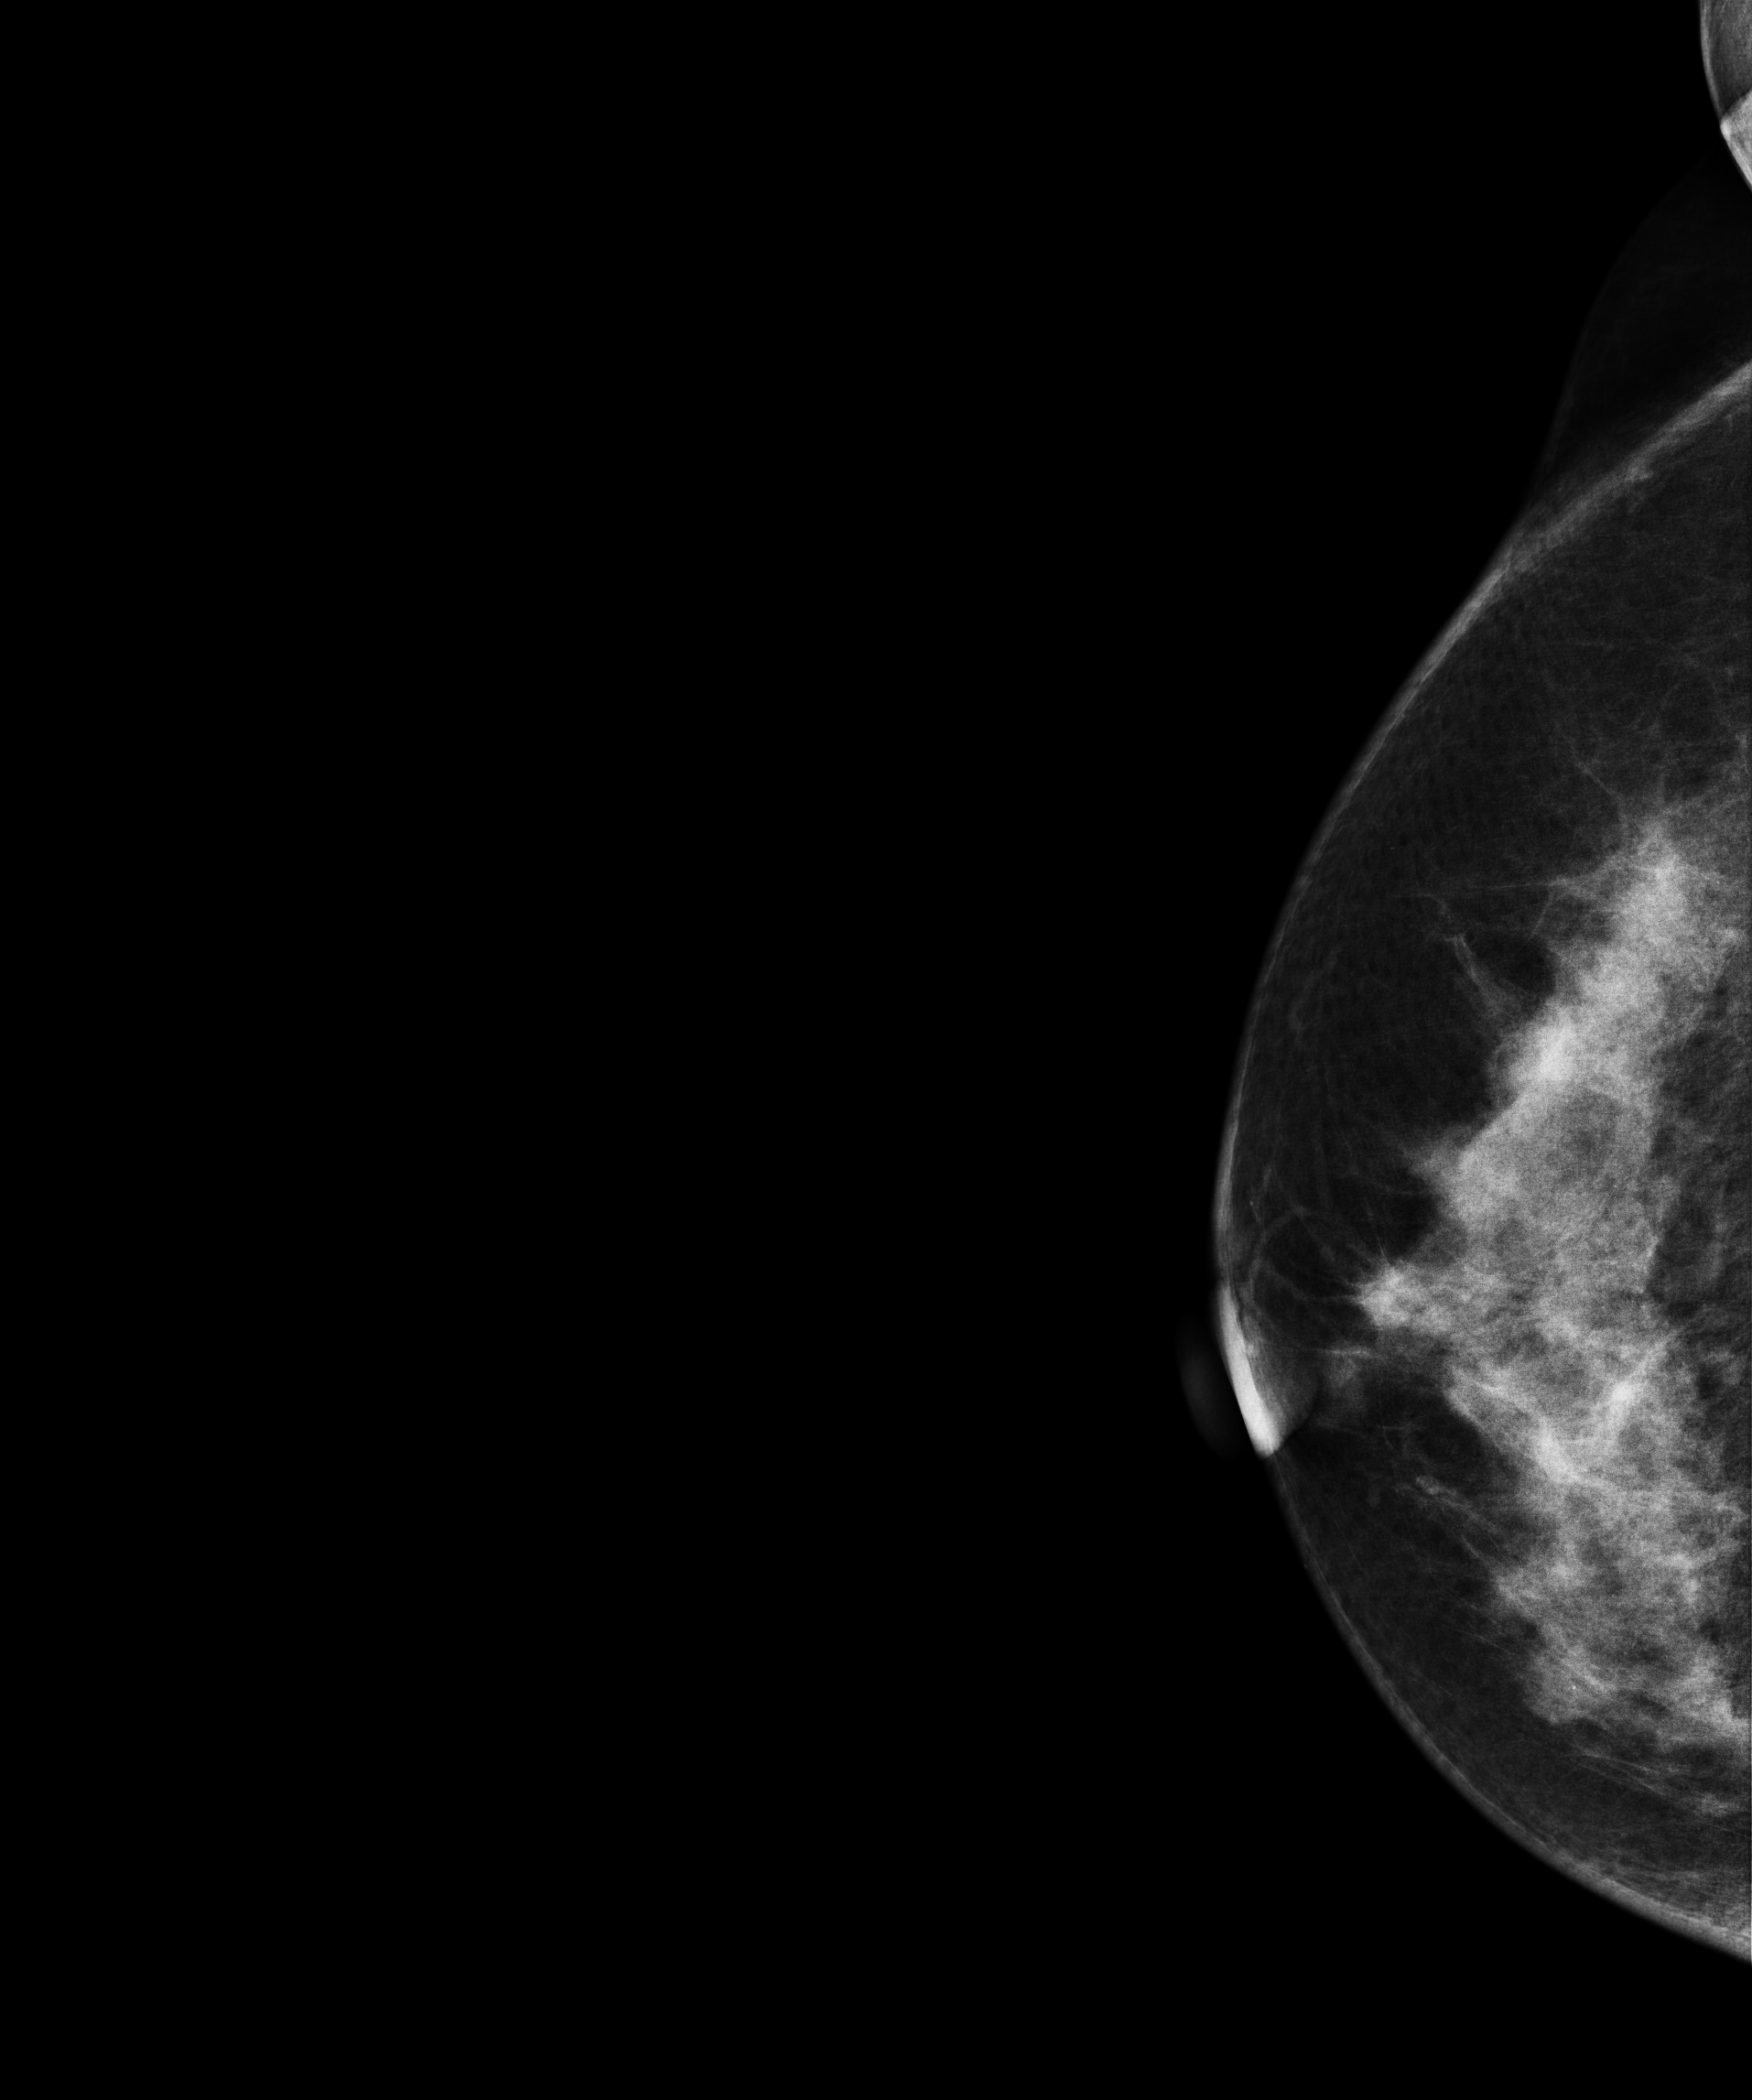
Mammogram — right cranio-caudal. 53-year-old patient.
Contralateral breast — no documented abnormality on this side.